CC mammogram of the right breast. 62-year-old patient.
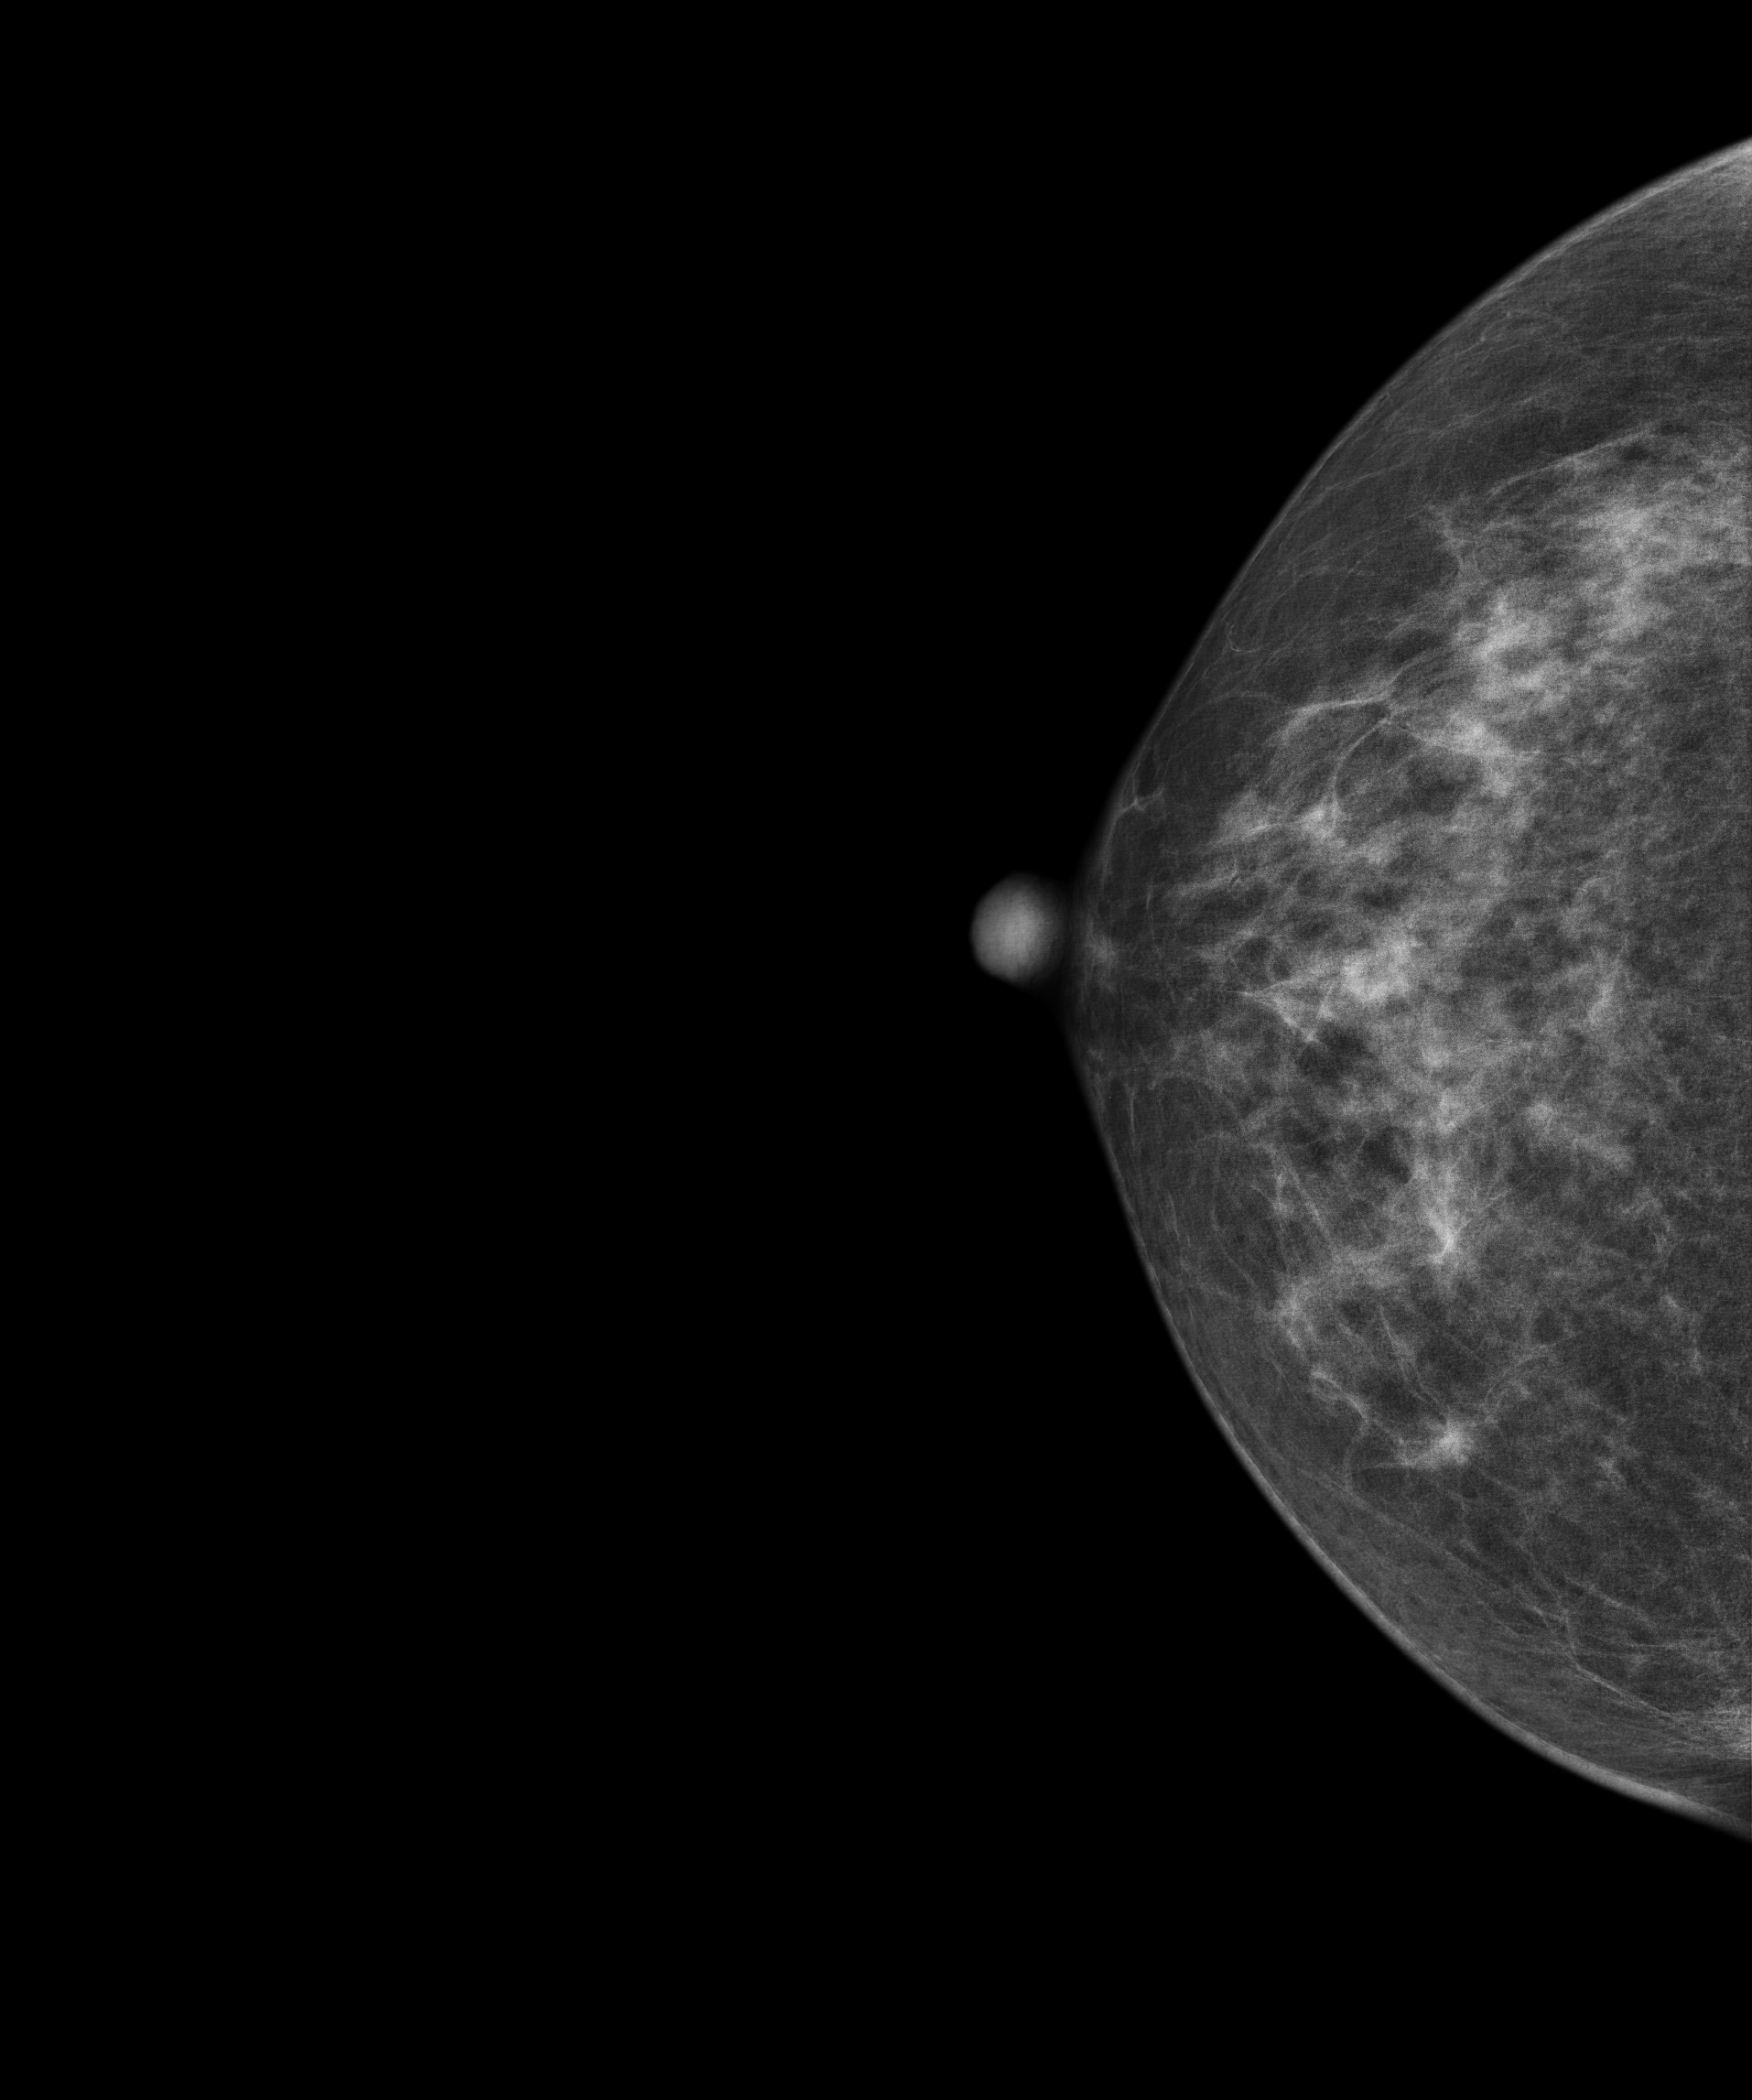
Contralateral breast — no documented abnormality on this side.